Mammogram — right cranio-caudal. 45-year-old patient.
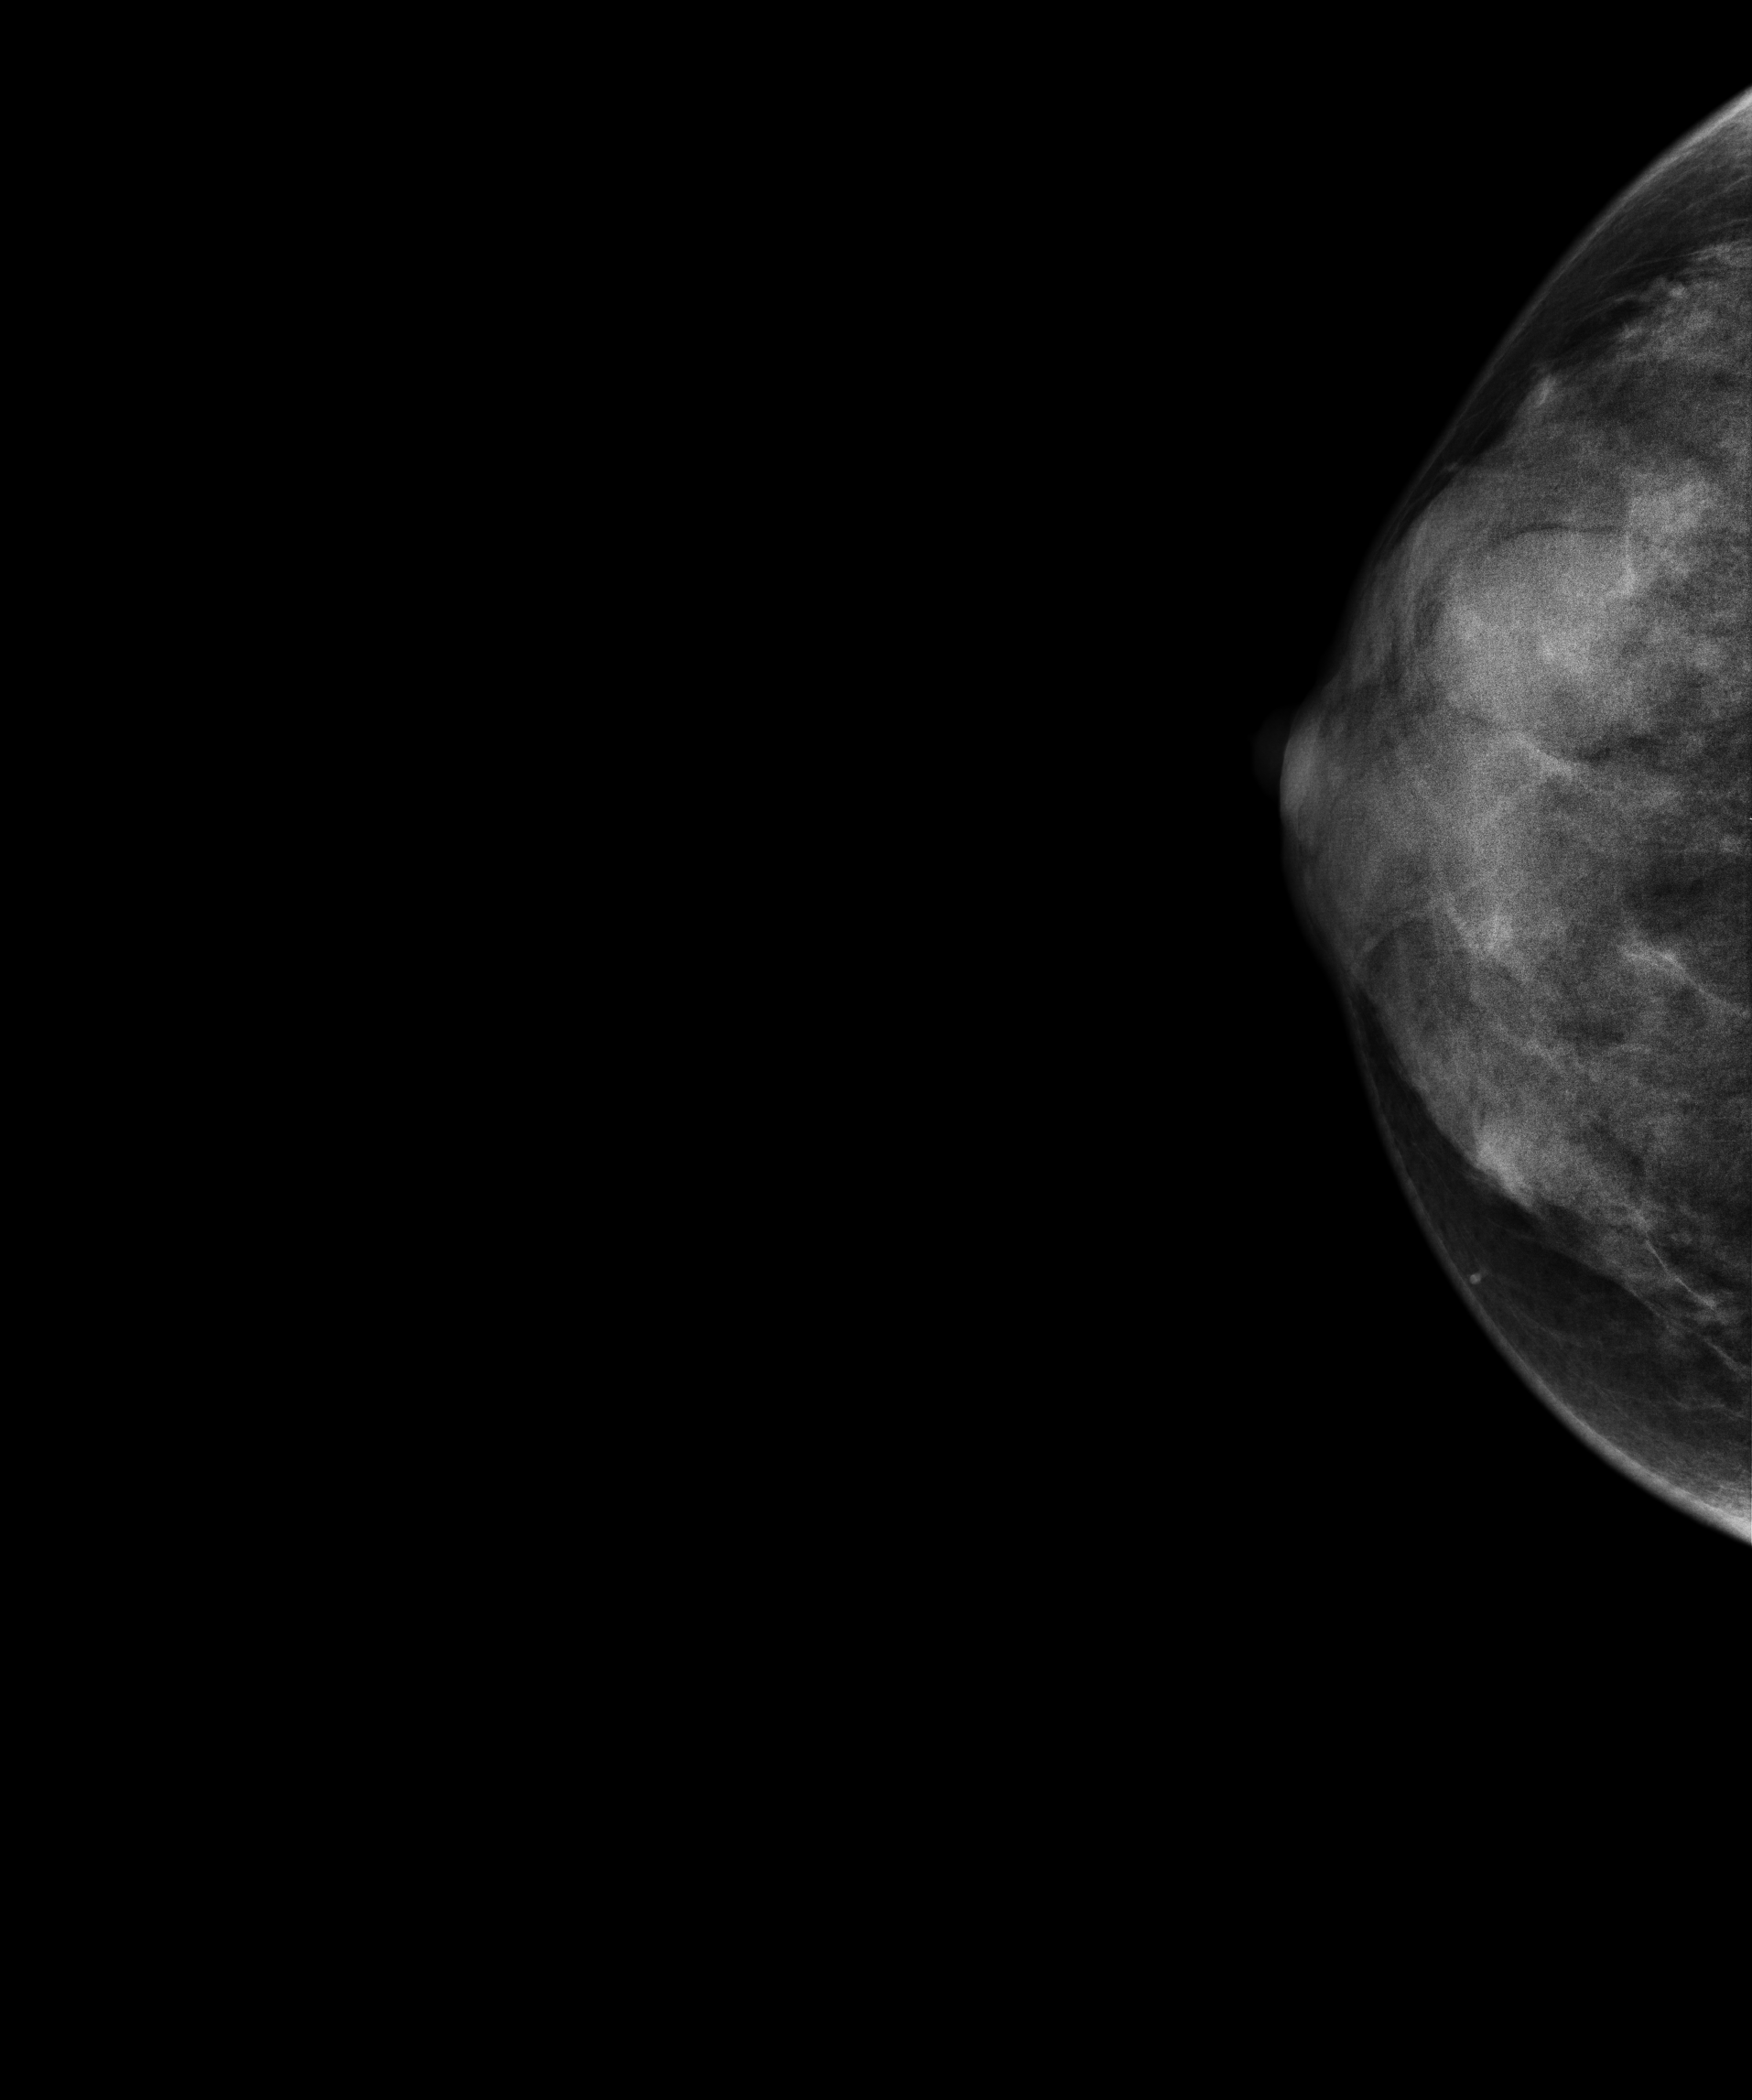
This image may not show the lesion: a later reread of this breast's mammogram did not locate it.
This breast has a mass, histologically confirmed benign.